Digital mammography. Left breast, MLO projection. 44-year-old patient.
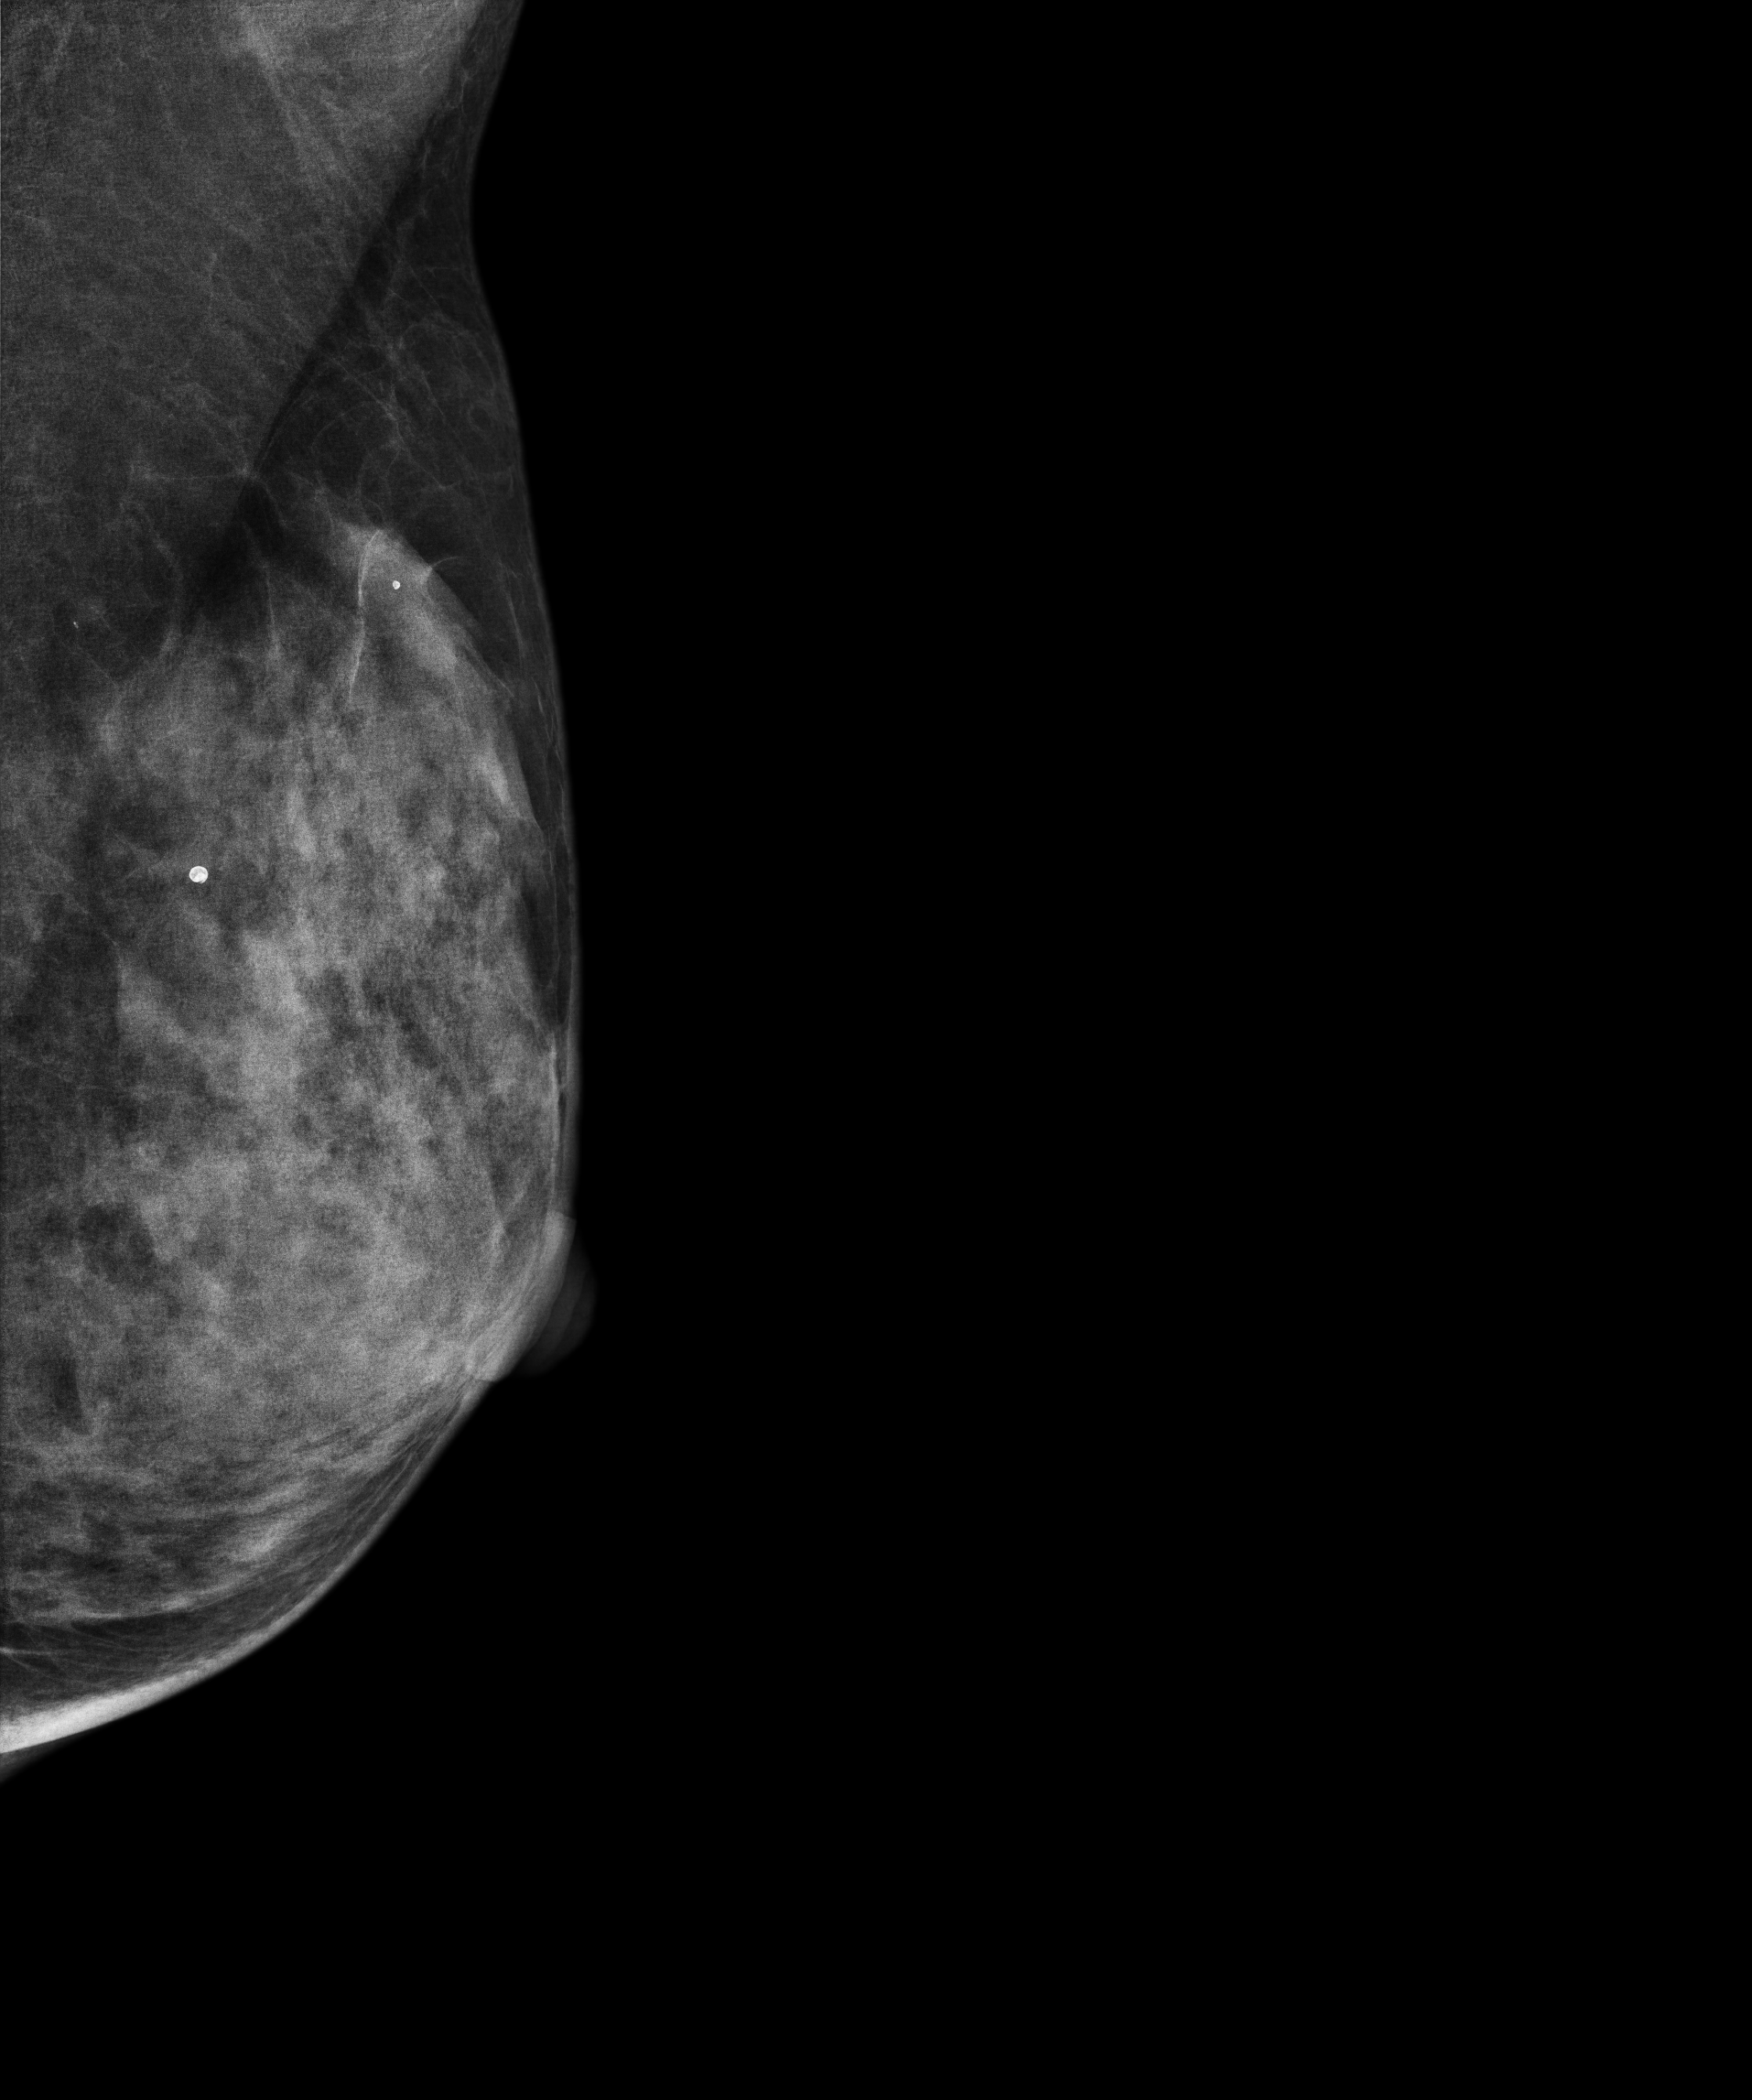
Contralateral breast — no documented abnormality on this side.